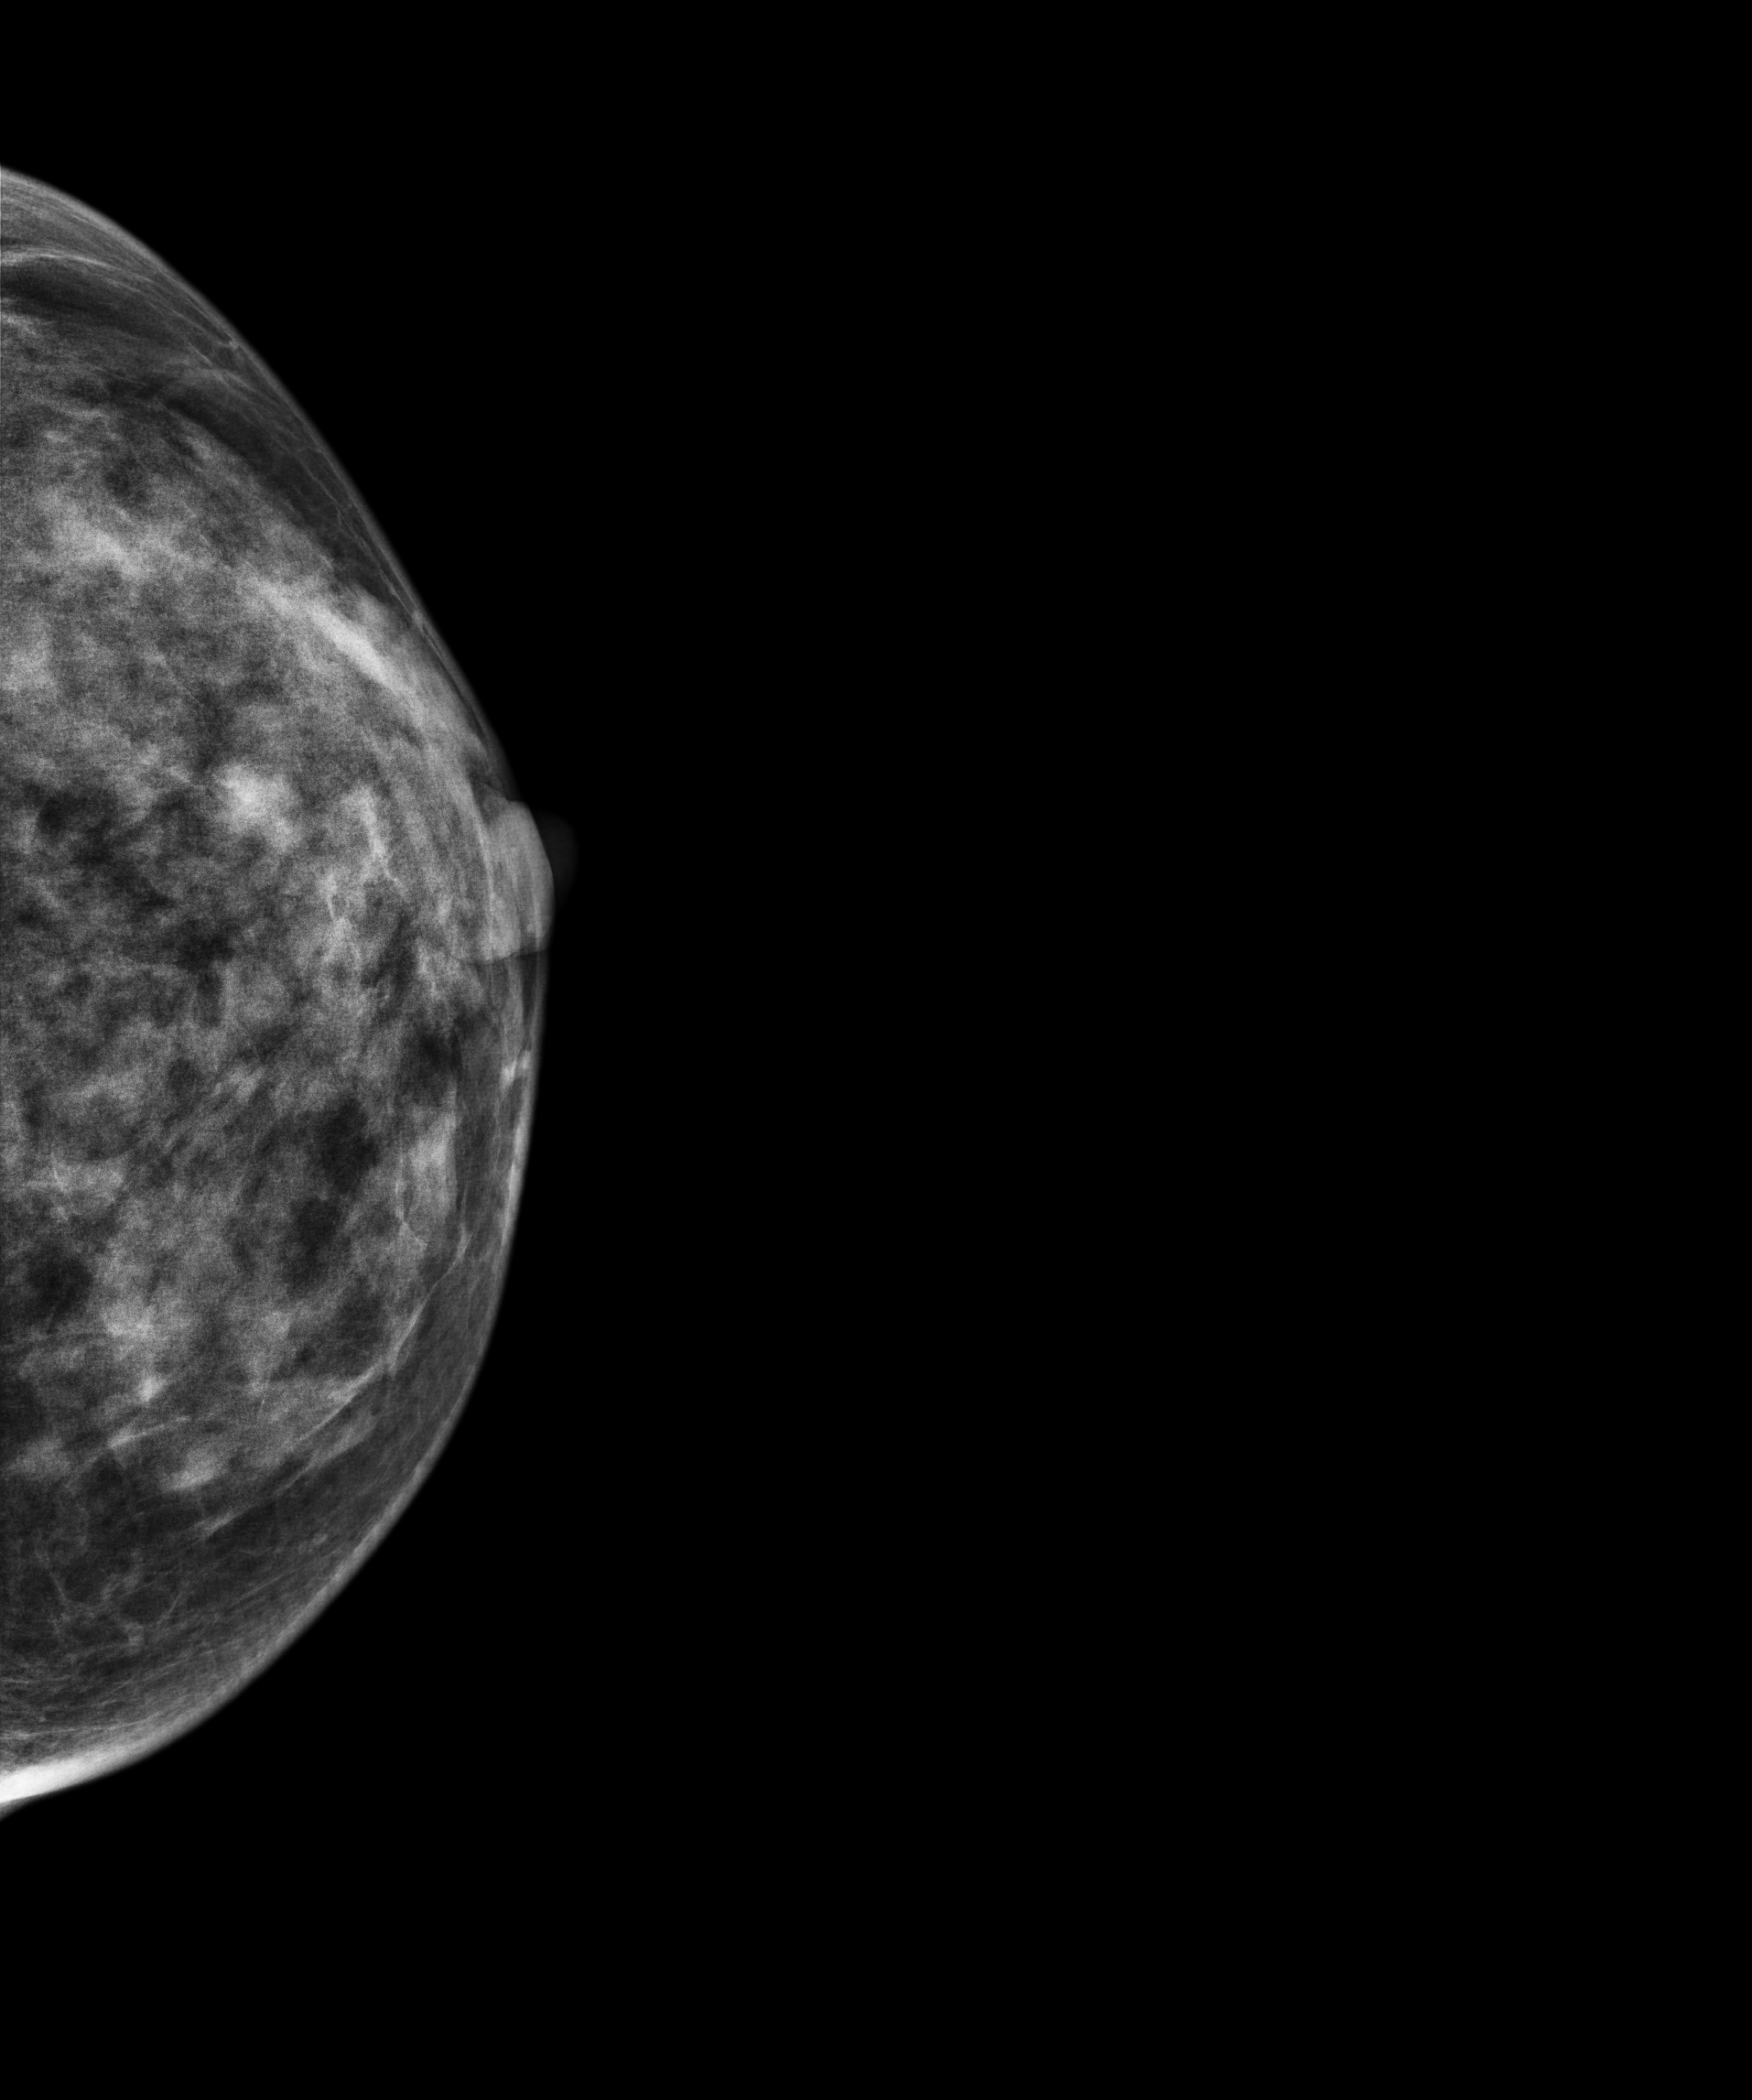
Mammogram — left cranio-caudal. 44 y/o patient.
Contralateral breast — no documented abnormality on this side.